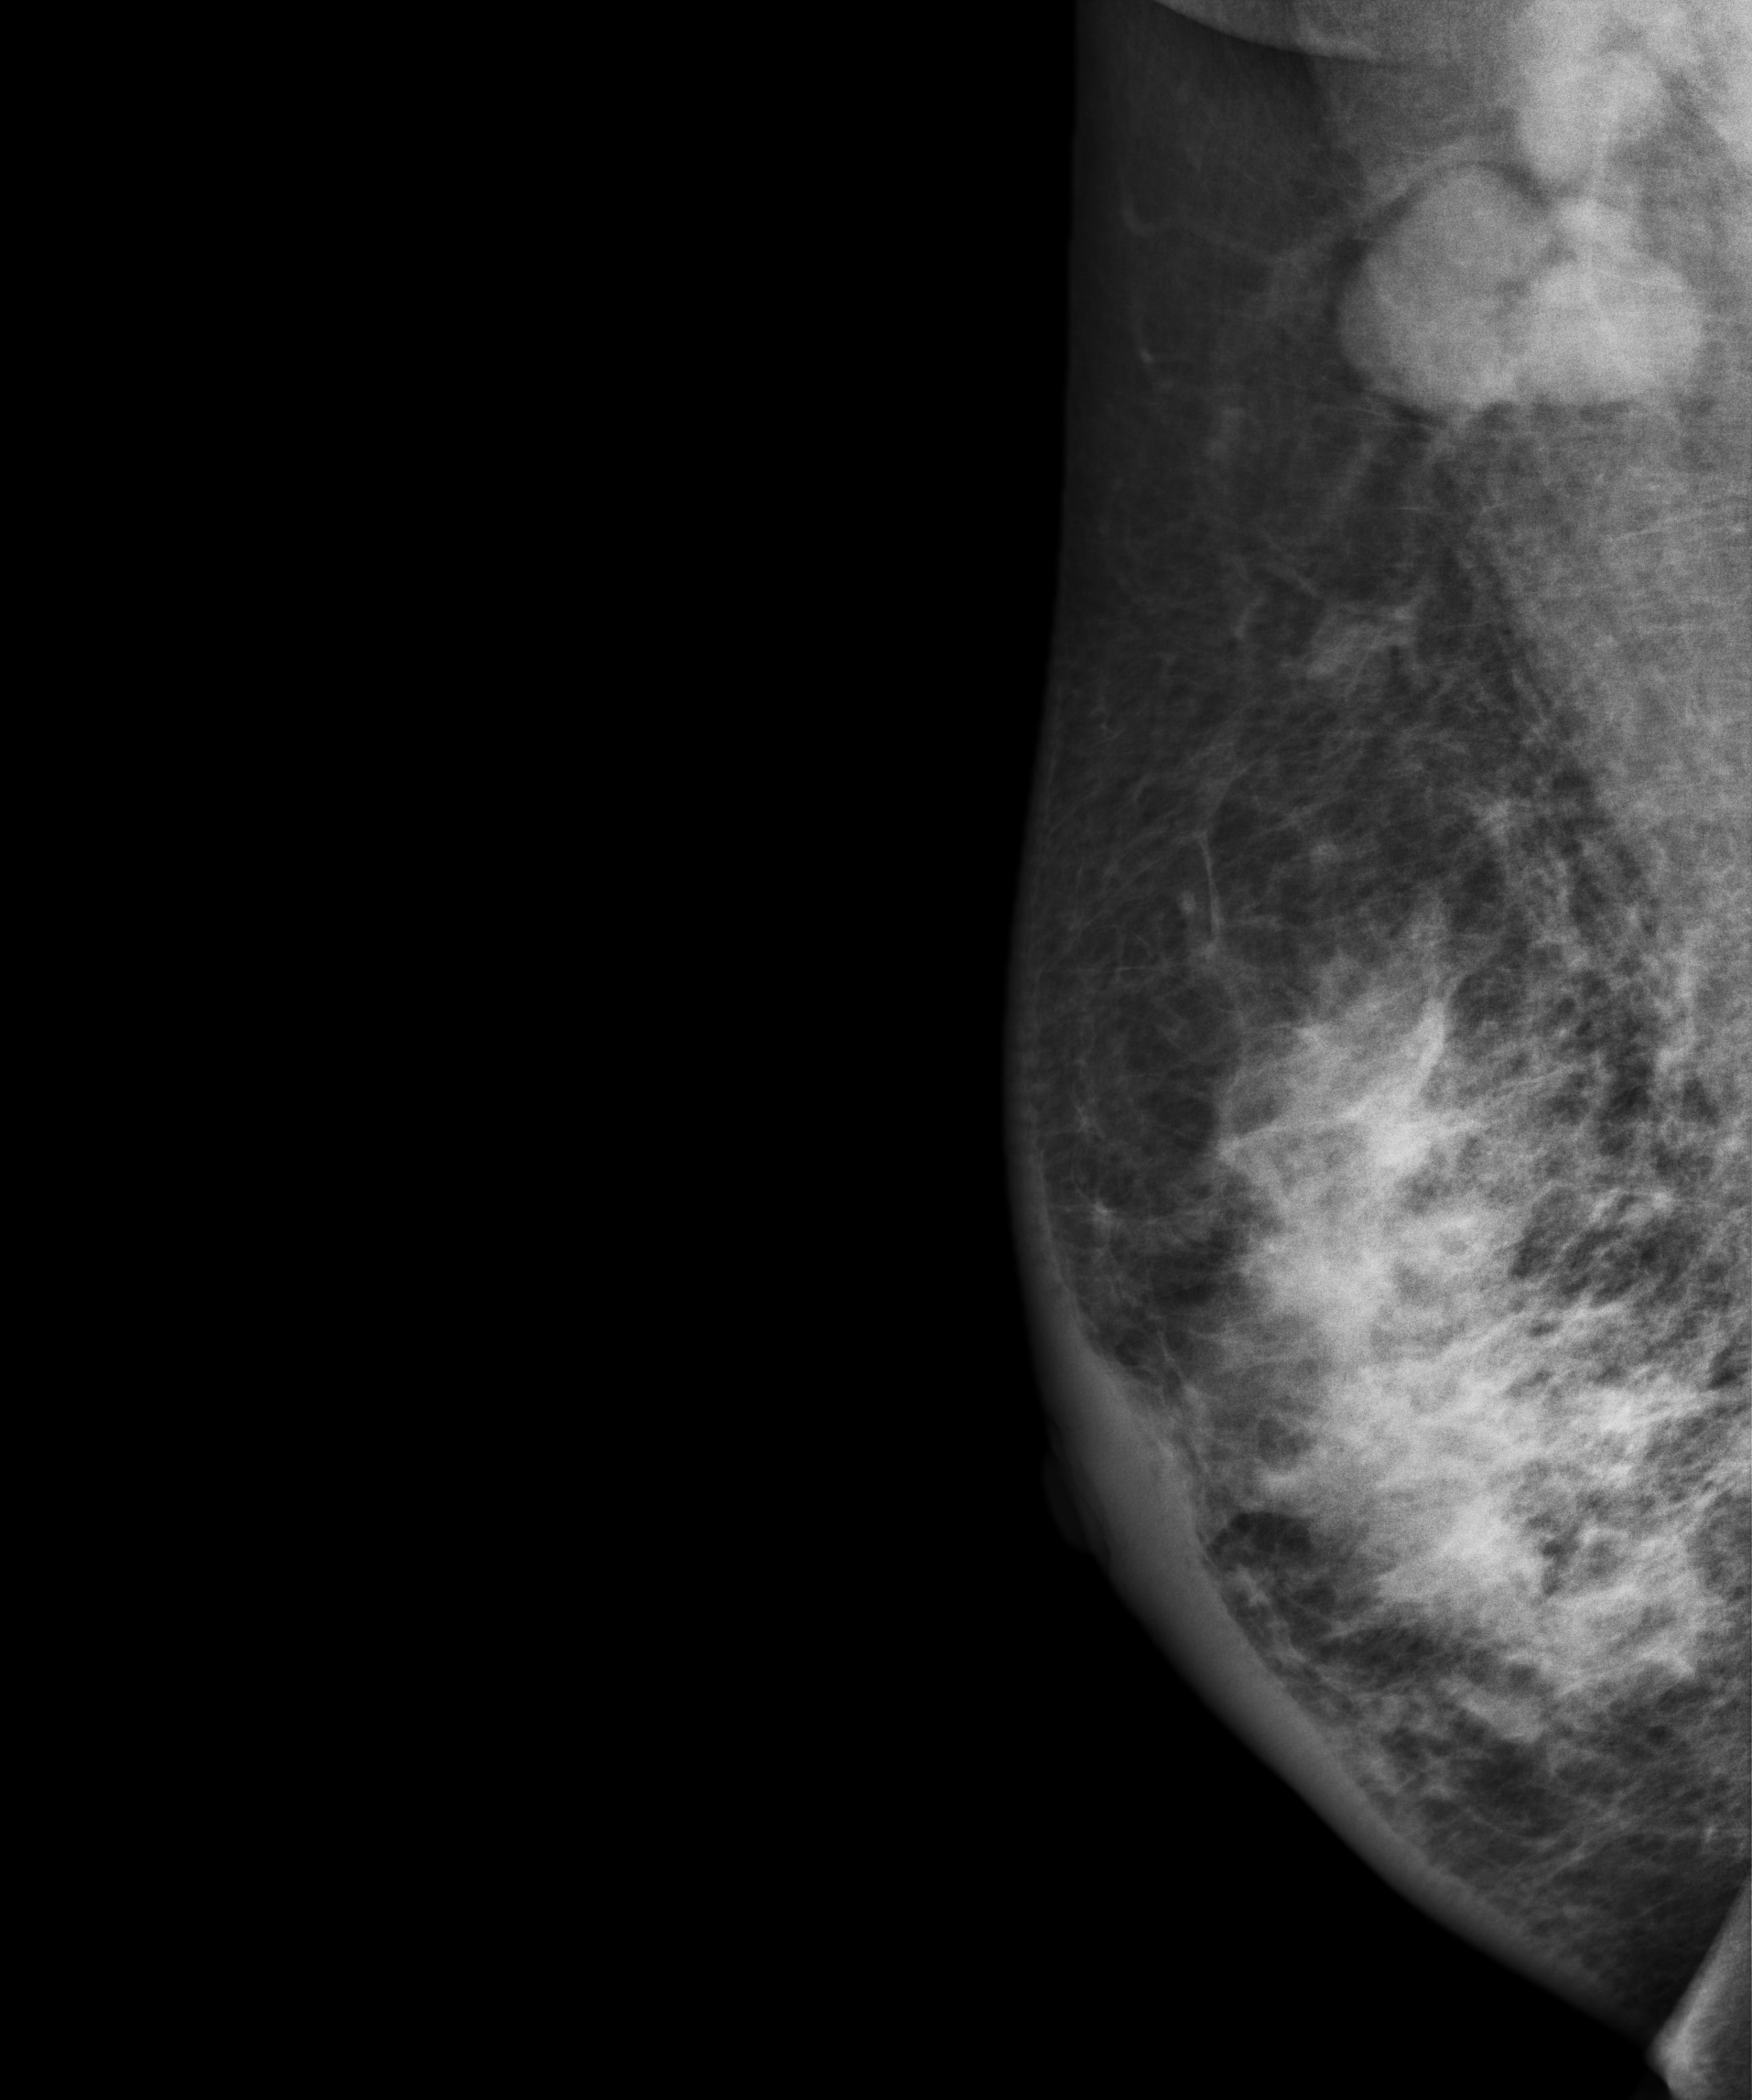
Digital mammography. Right breast, MLO projection. Patient age 39.
This breast has a mass, biopsy-confirmed malignant.